Mammogram — left MLO. Patient age 42.
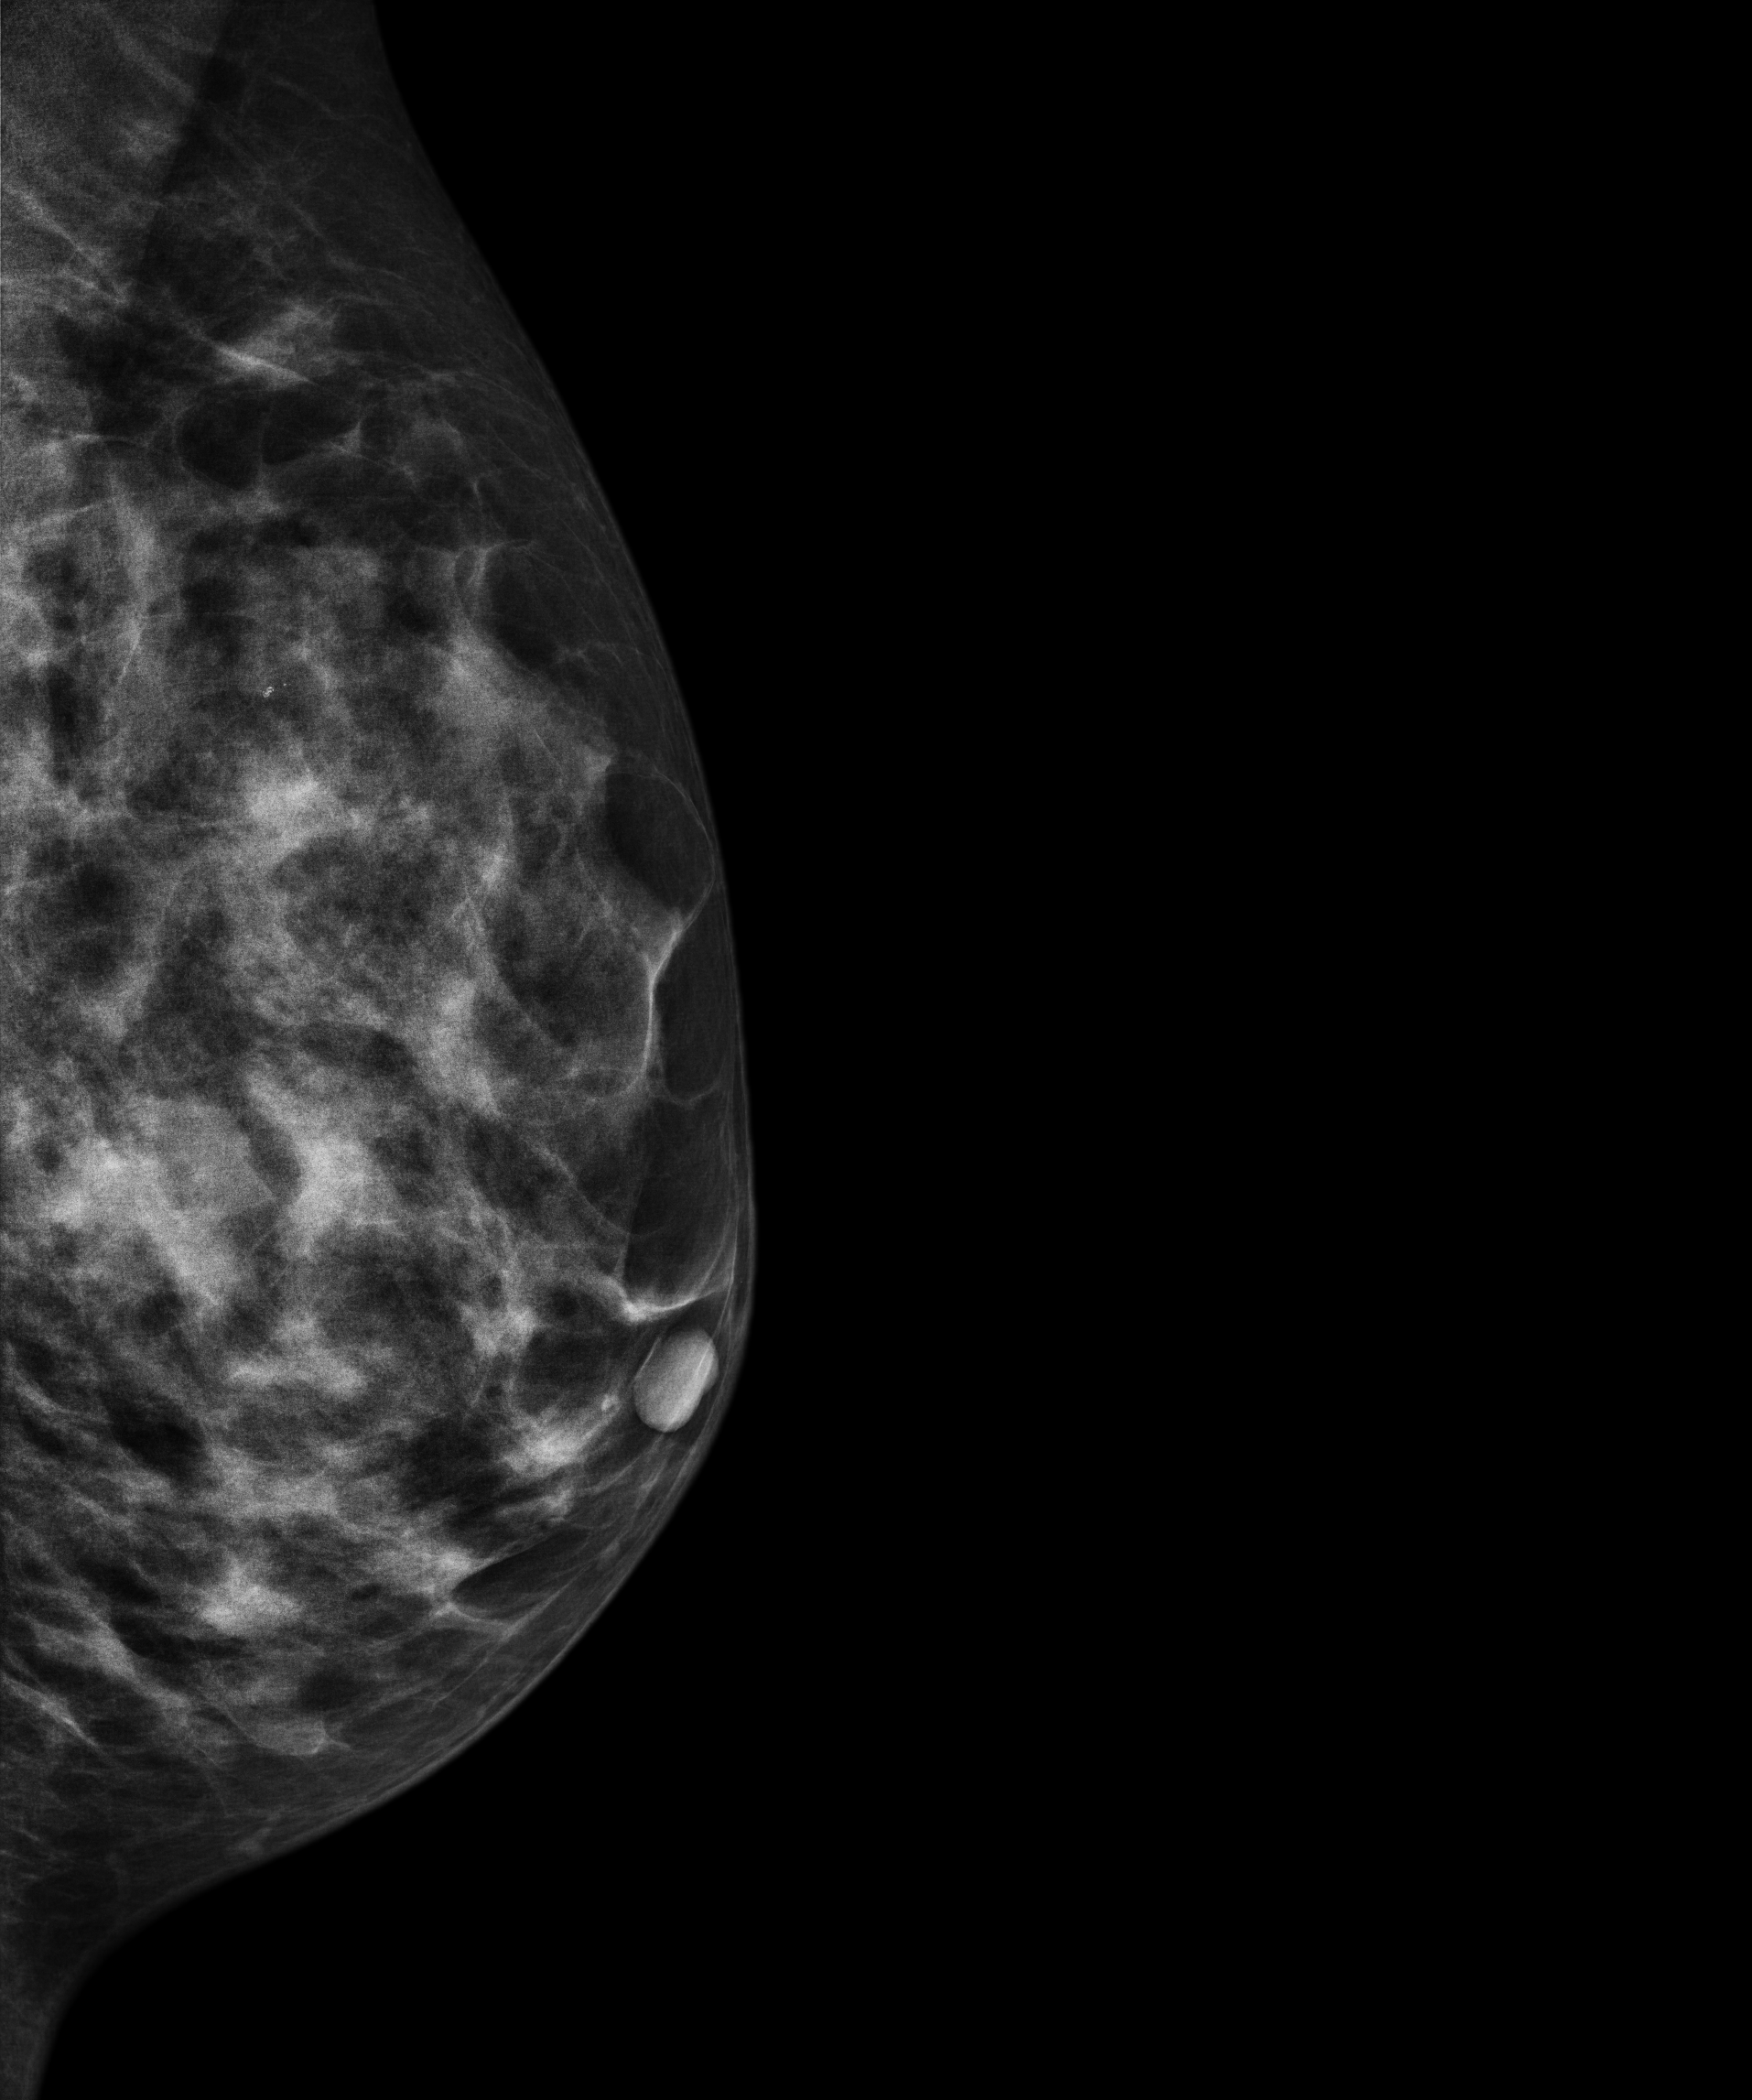
This breast has a mass, biopsy-proven malignant.